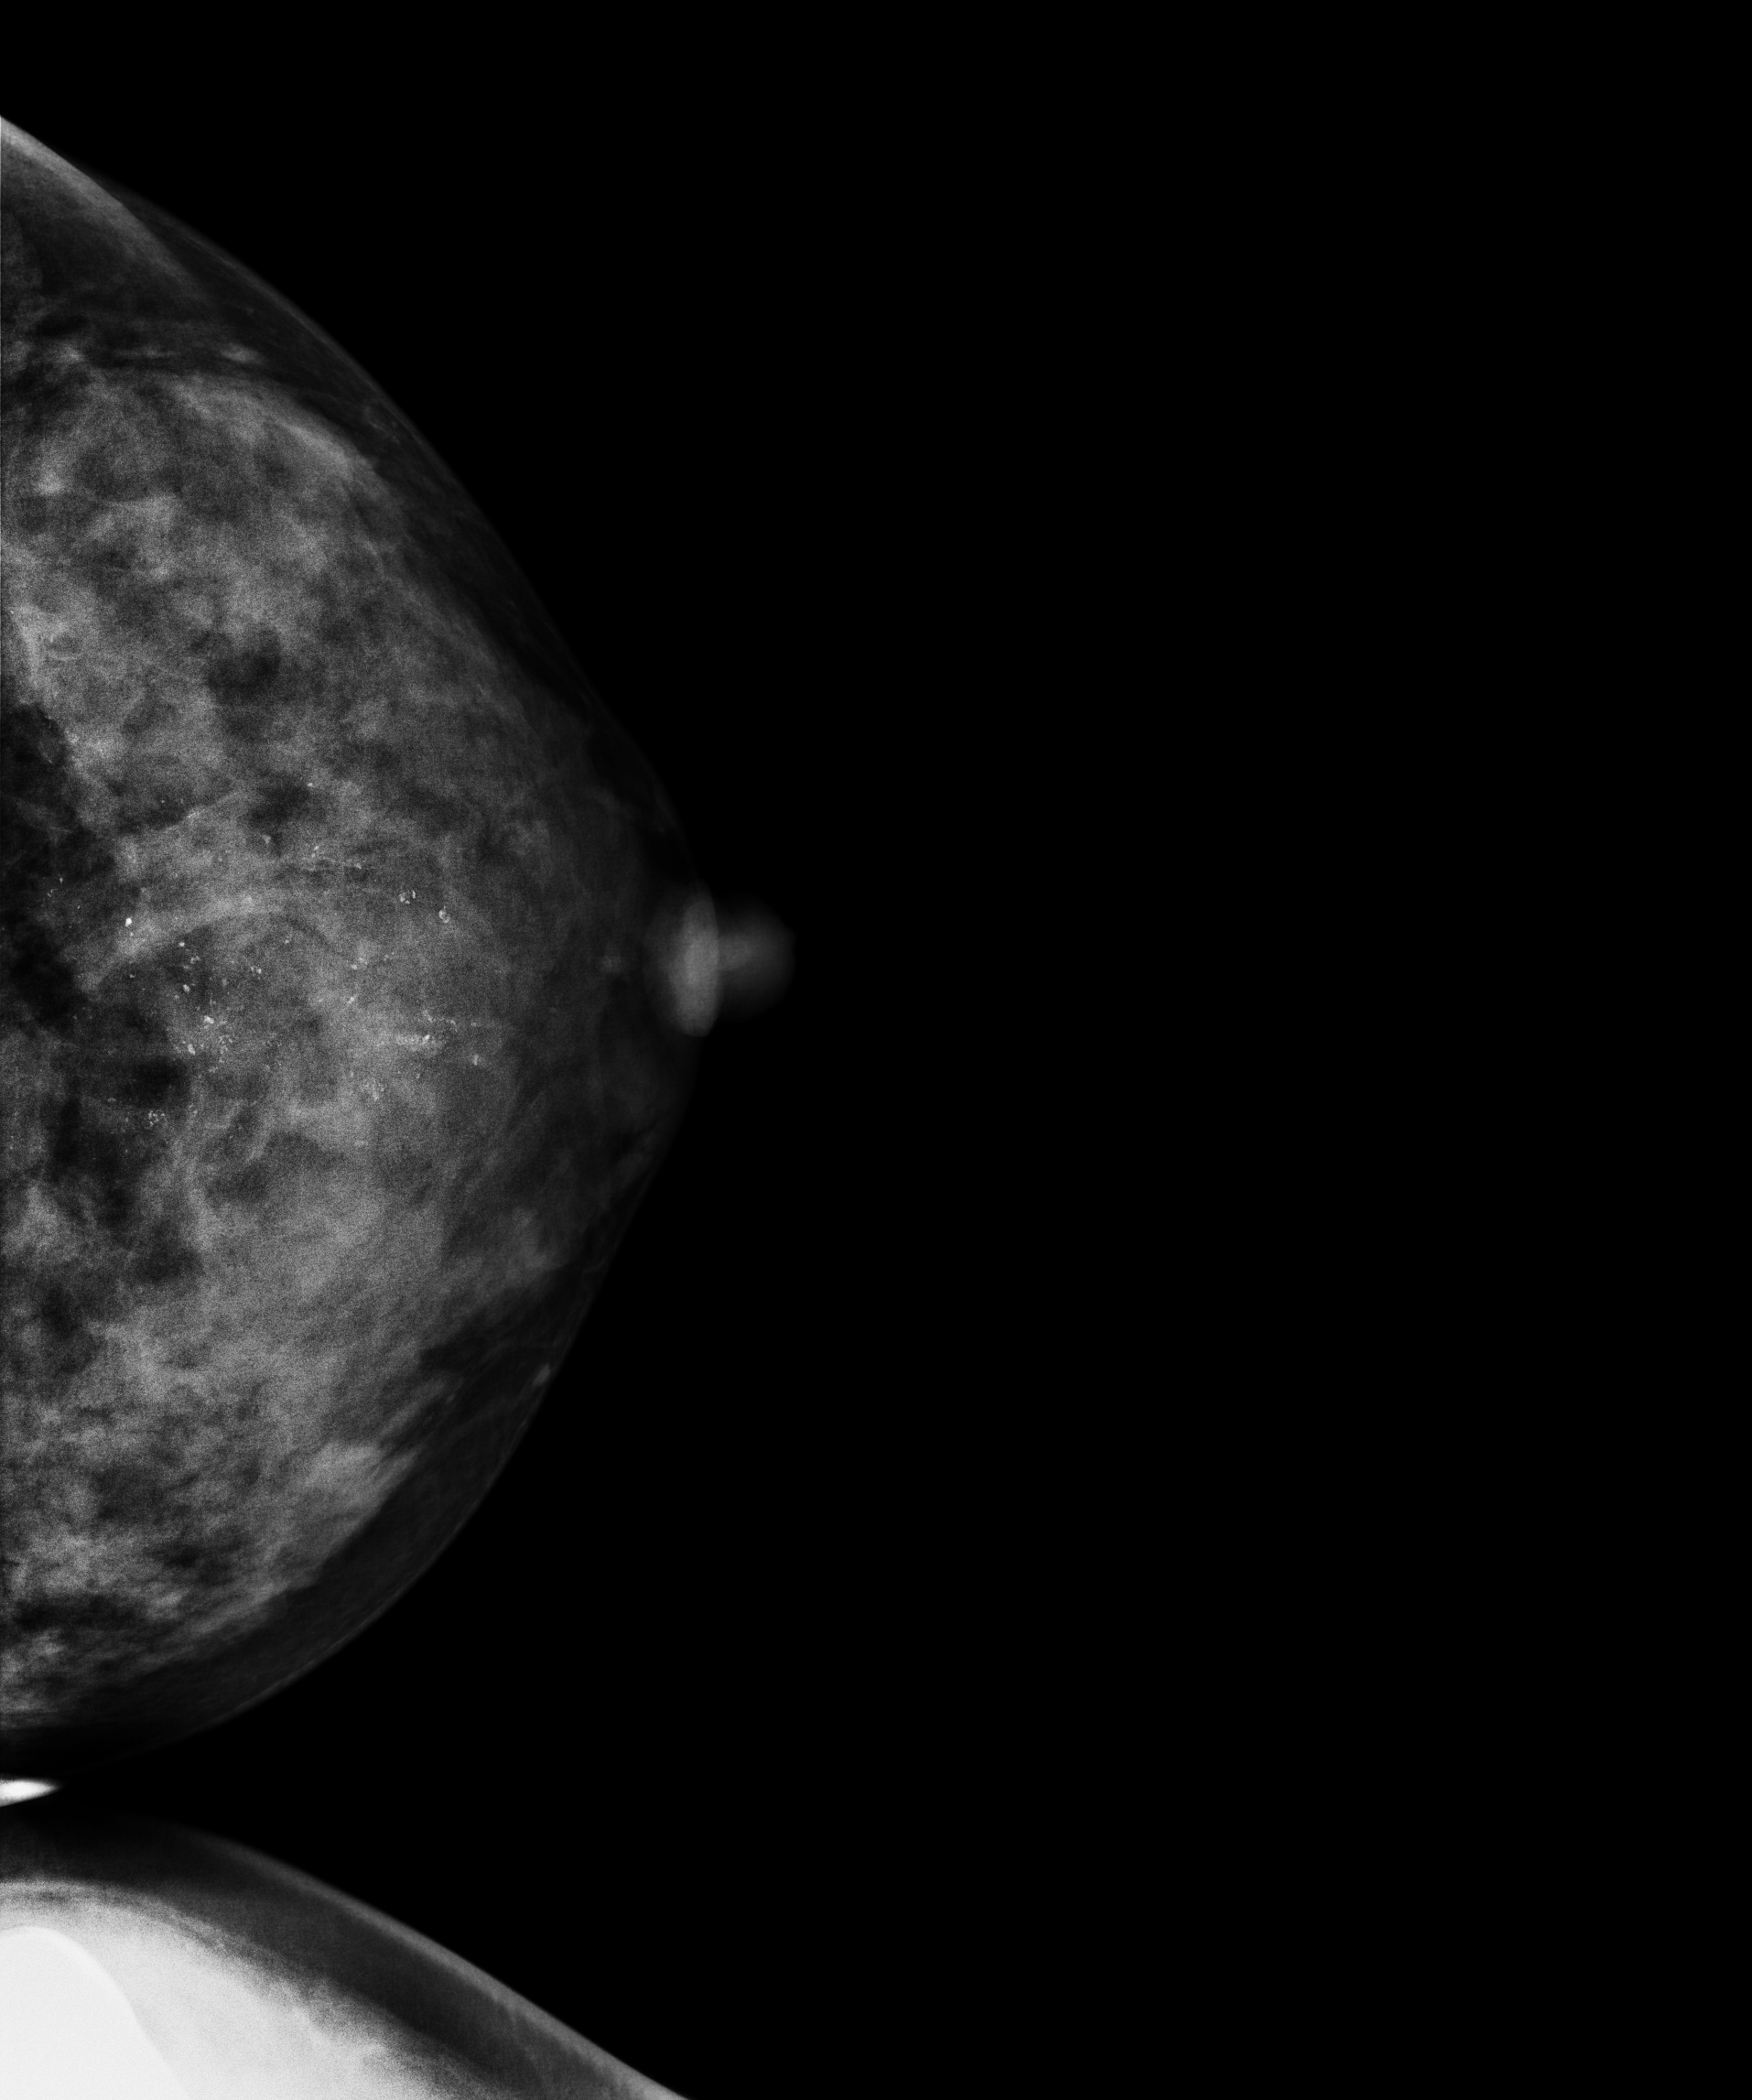
Left-breast mammogram, cranio-caudal. 28-year-old patient.
This breast has calcifications, histologically confirmed malignant. Molecular subtype: luminal A.